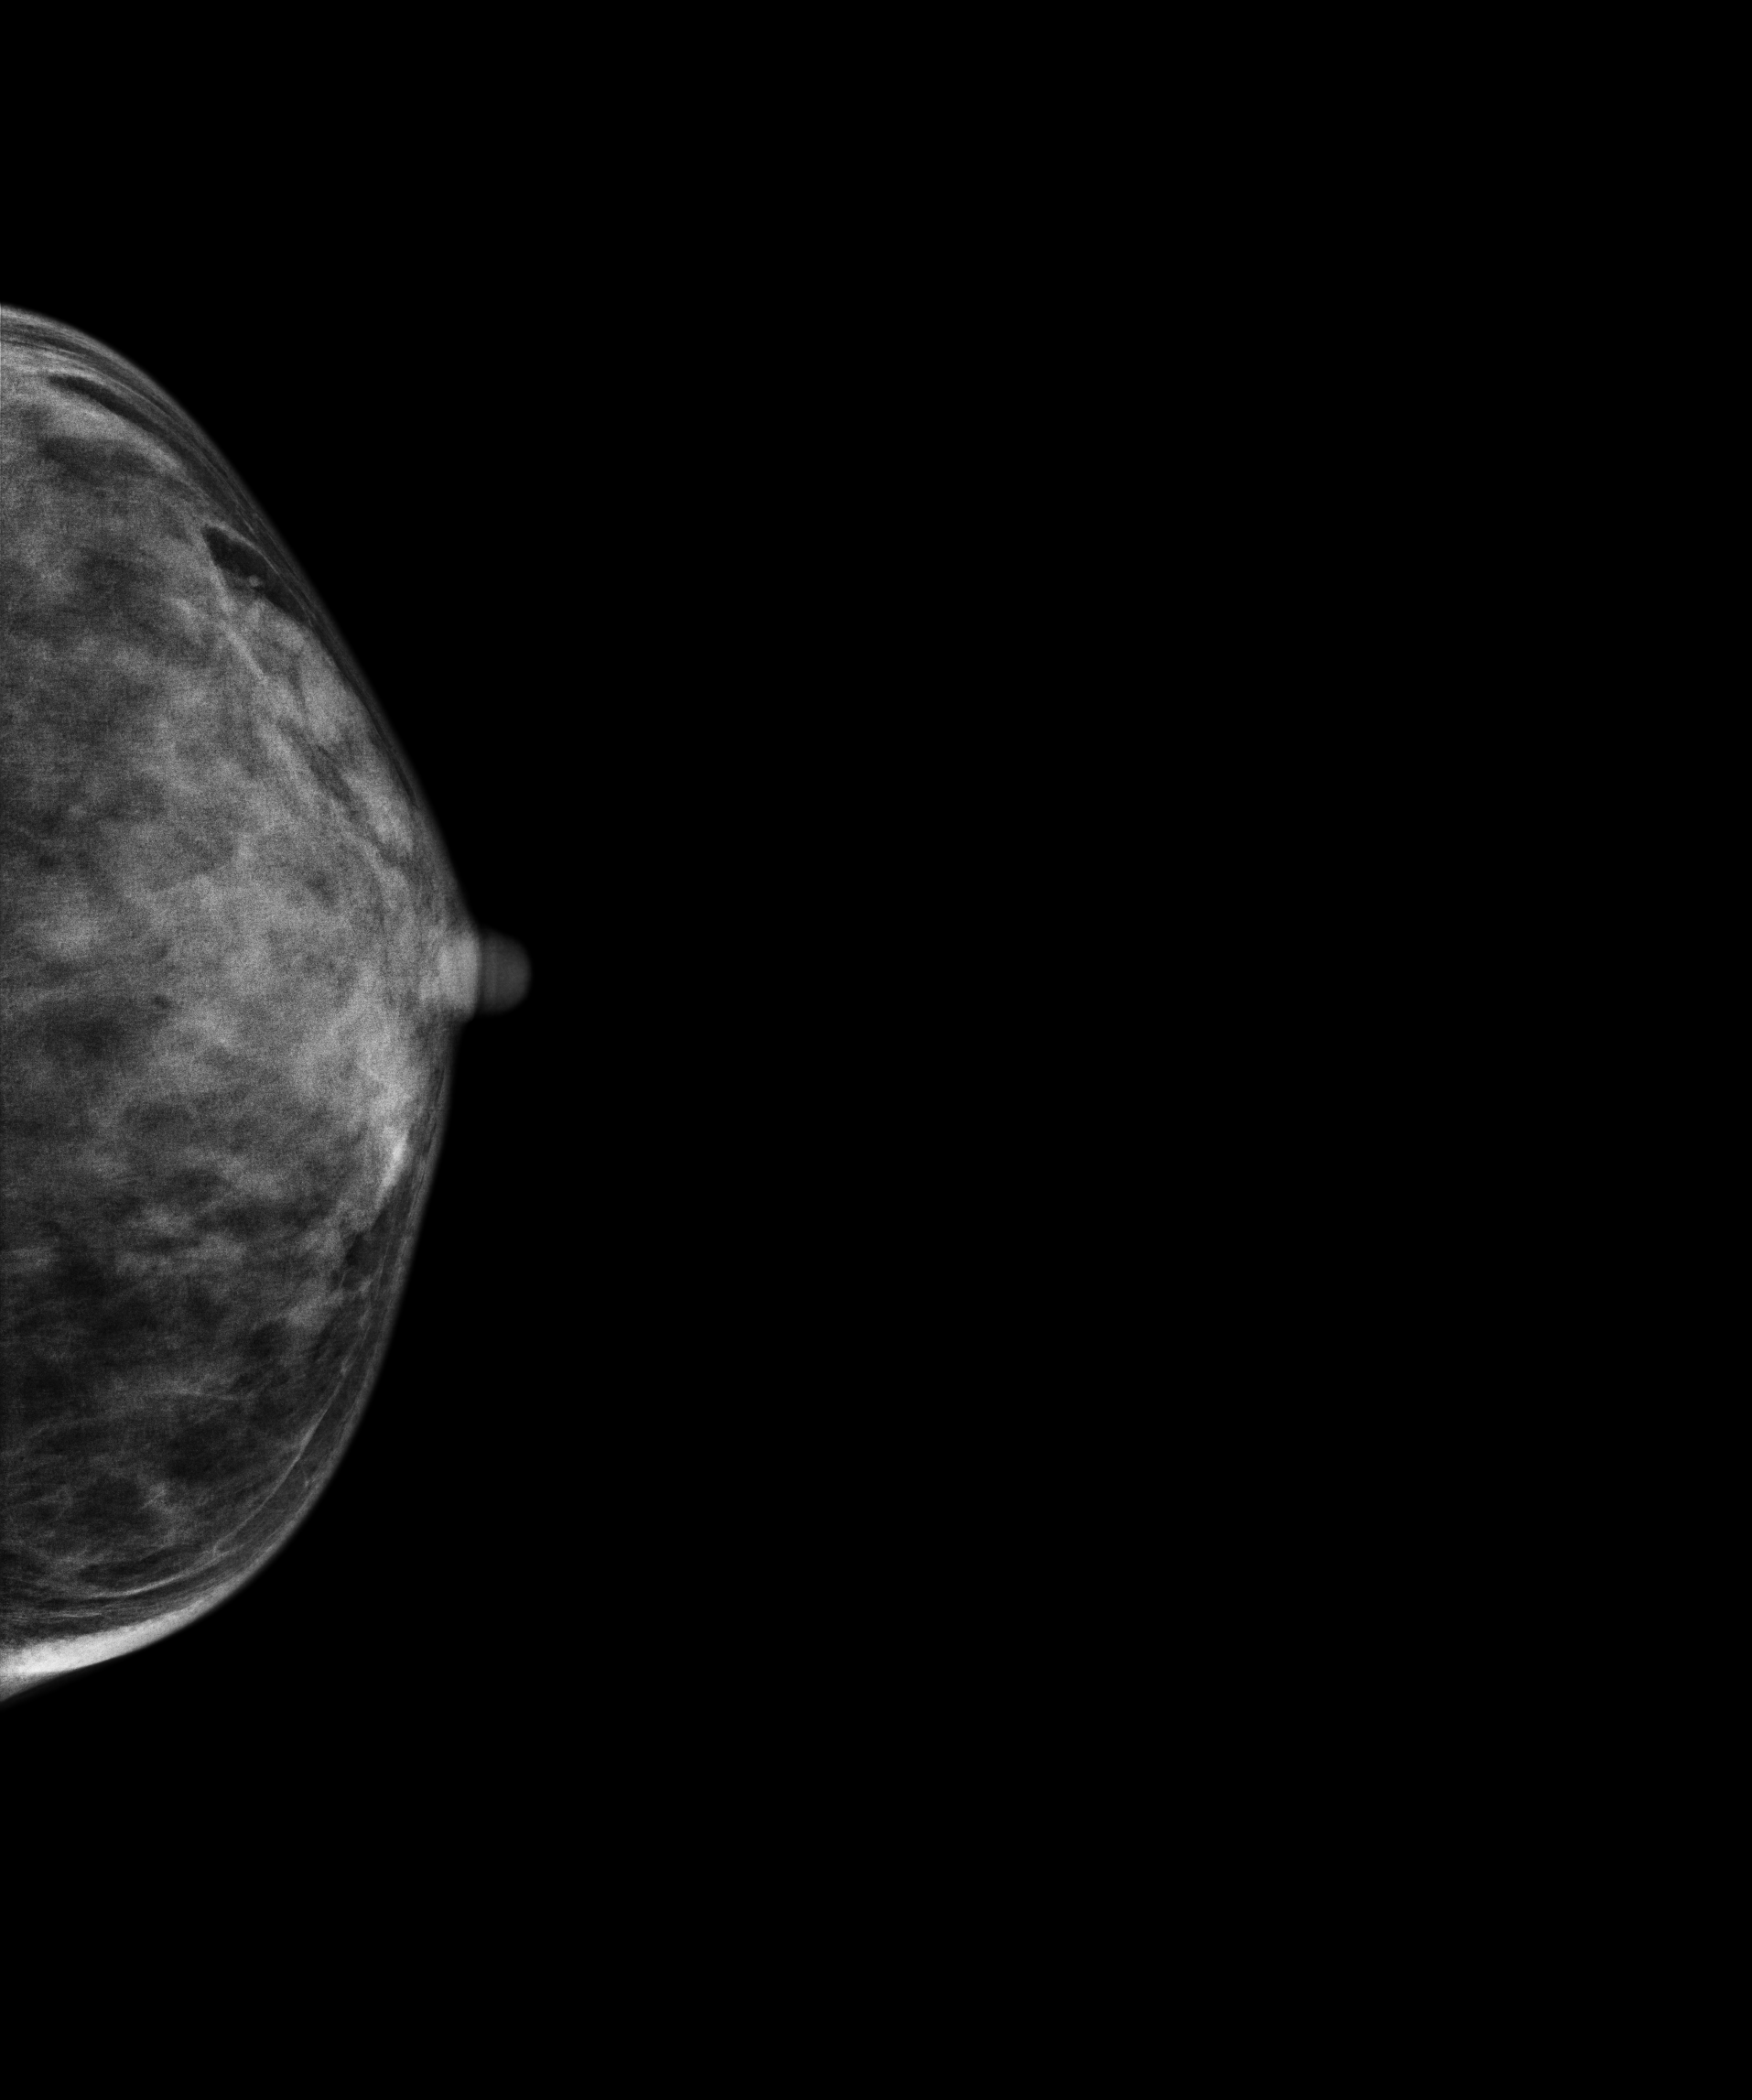
Digital mammography. Left breast, cranio-caudal projection. Patient age 39.
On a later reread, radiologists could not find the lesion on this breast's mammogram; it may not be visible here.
This breast has a mass, pathology-confirmed benign.